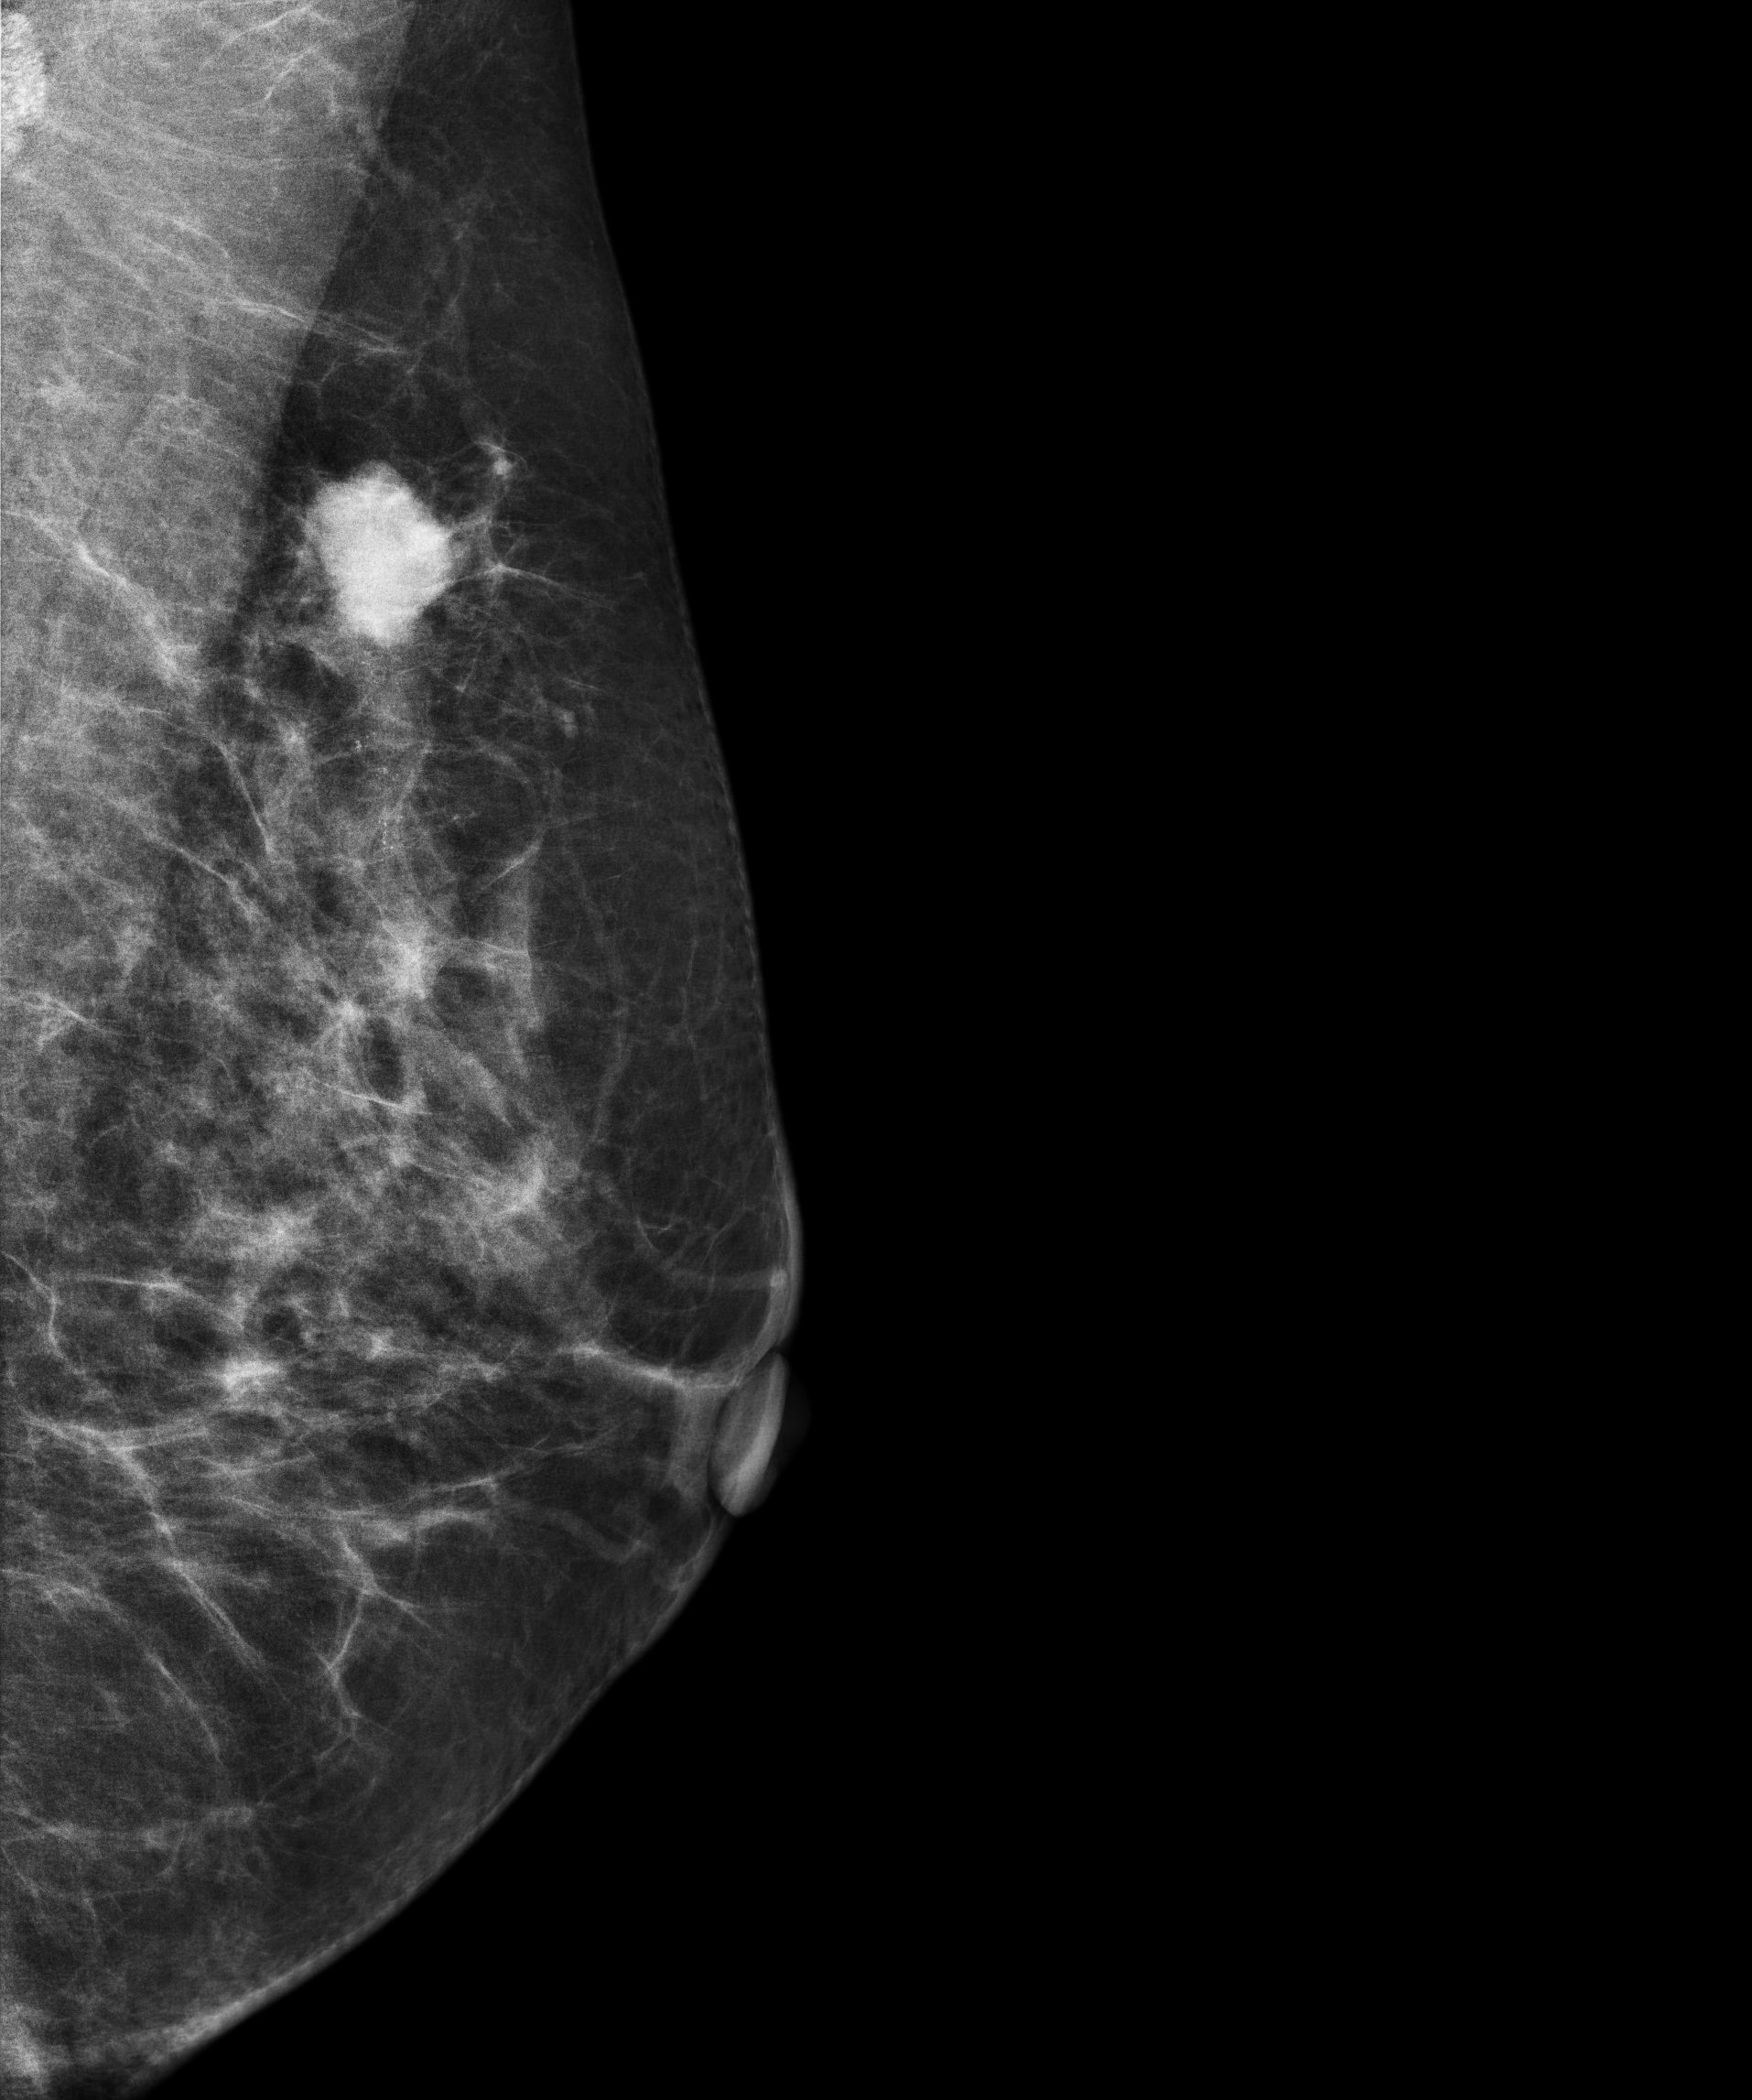
MLO mammogram of the left breast. Patient age 53.
This breast has a mass, histologically confirmed malignant.